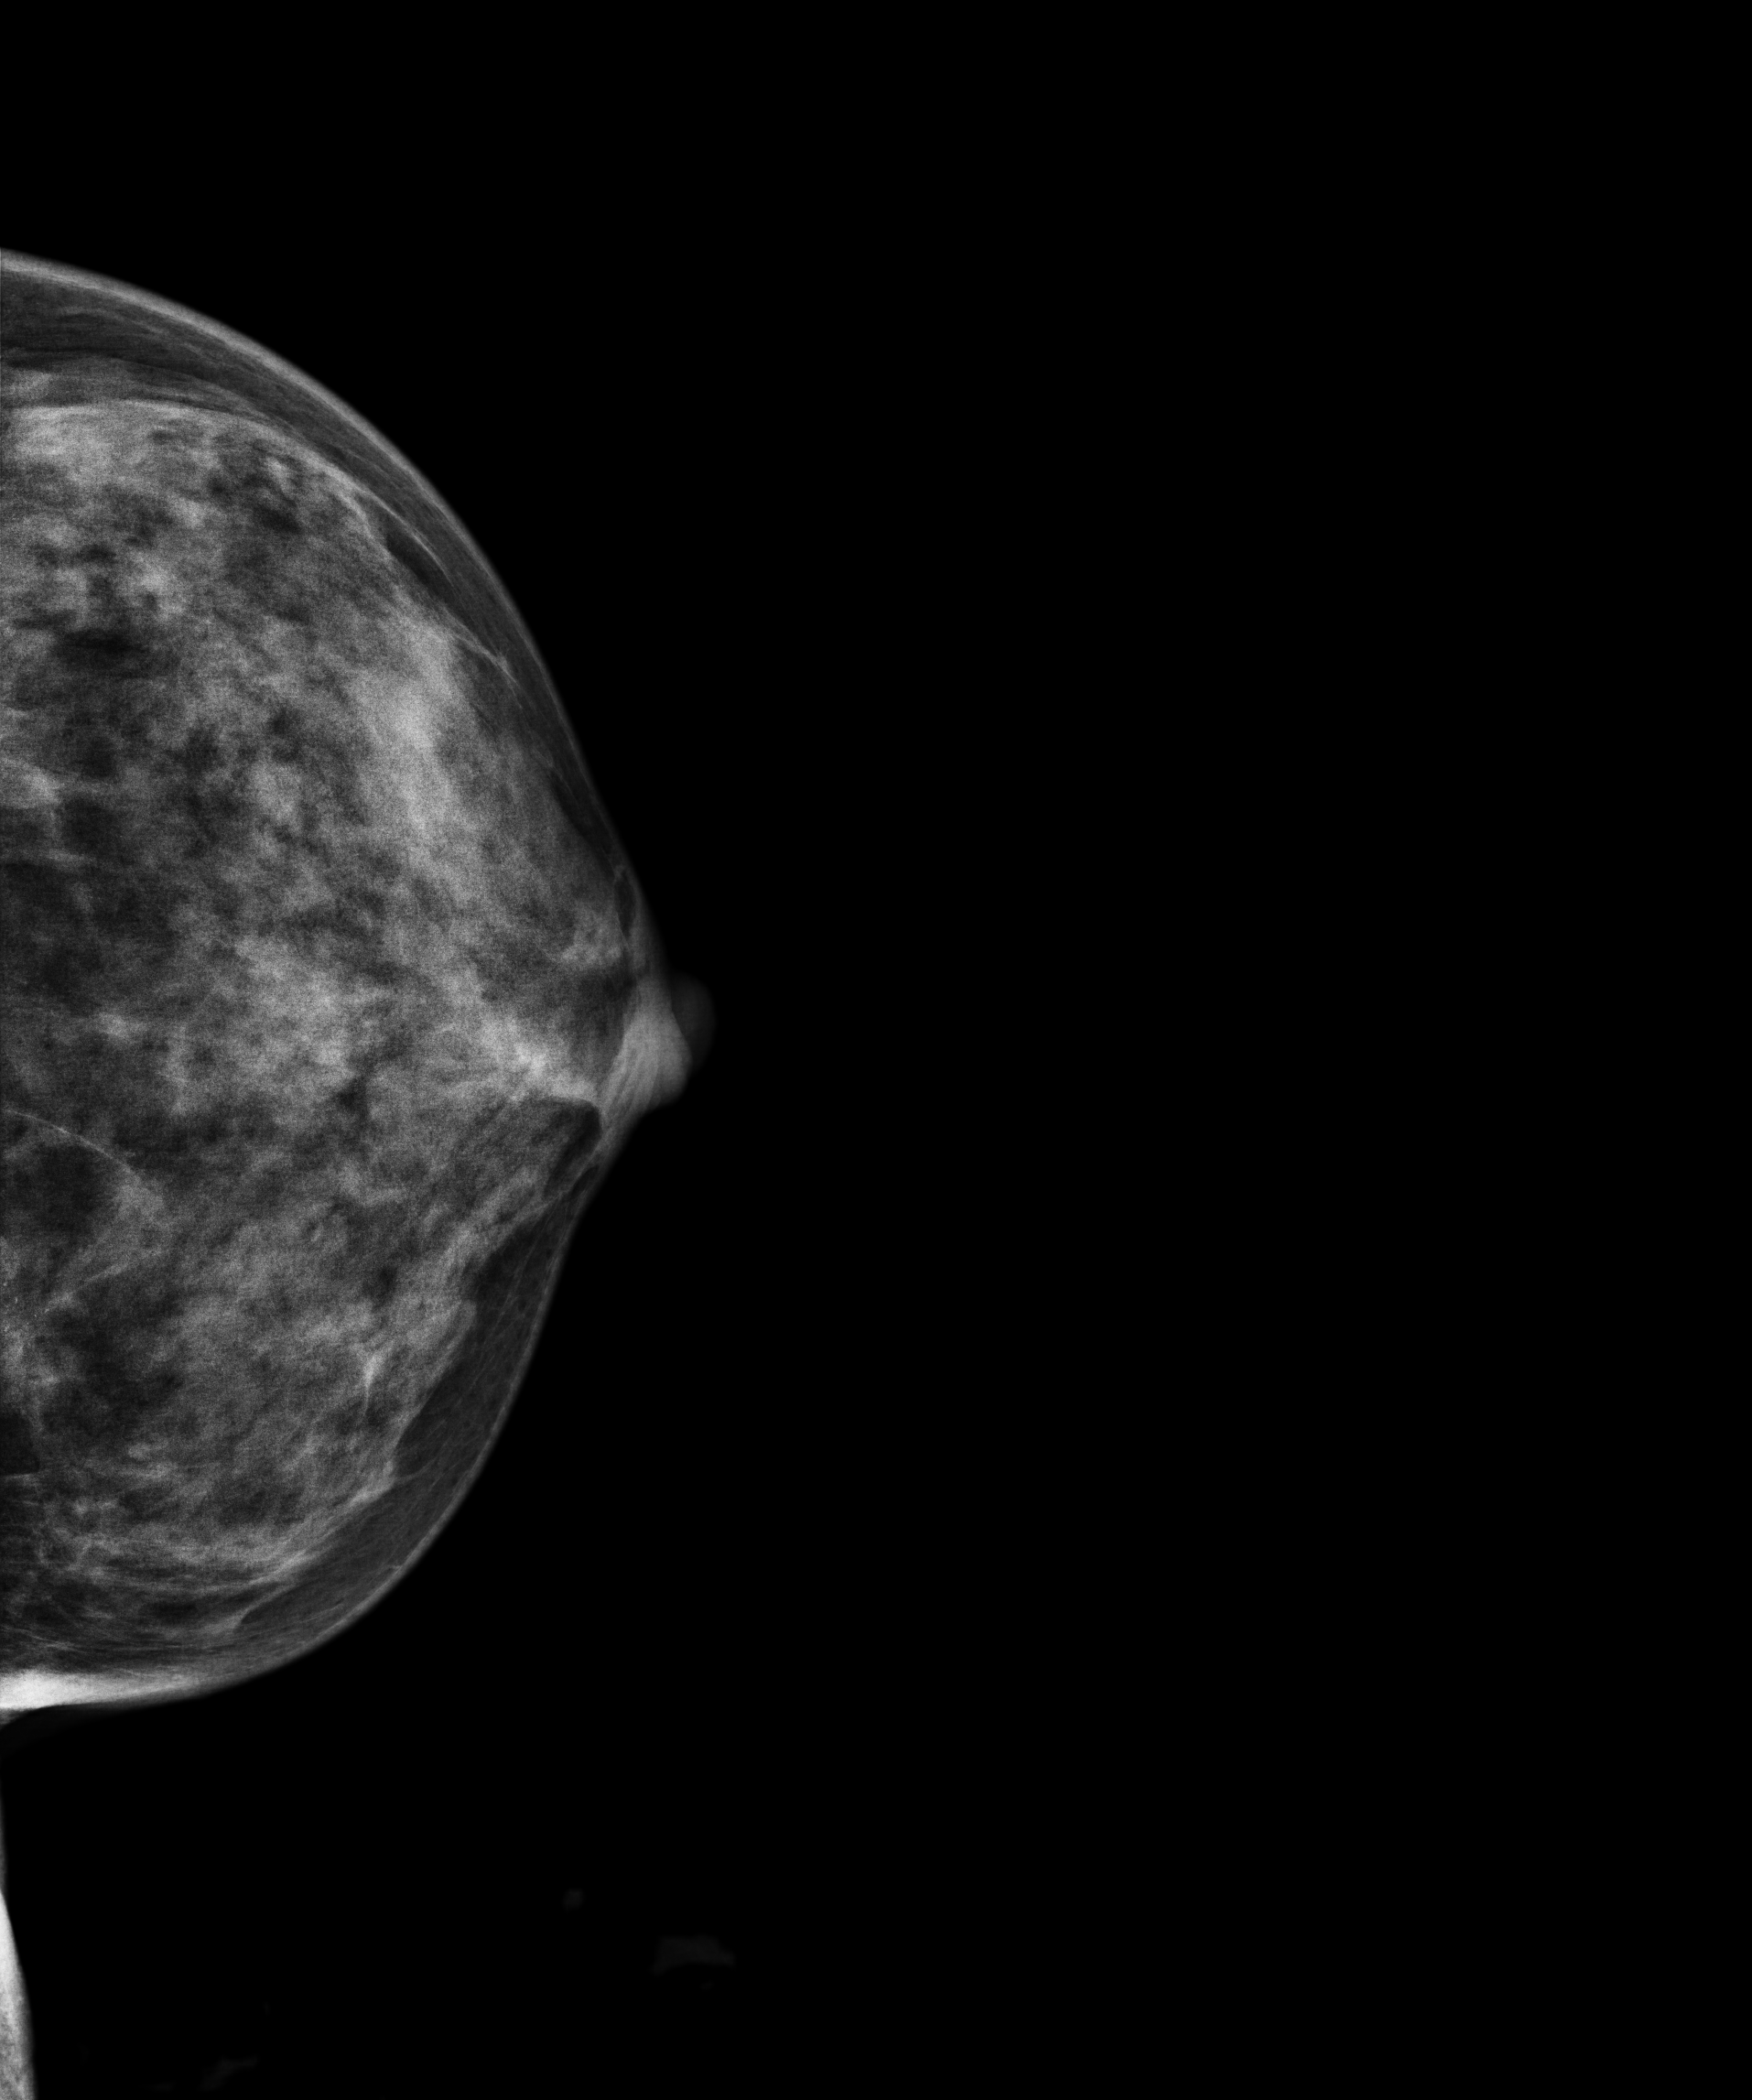
Mammogram, left breast, cranio-caudal view. 49 y/o patient.
This breast has a mass and calcifications, biopsy-proven malignant. Molecular subtype: luminal B.